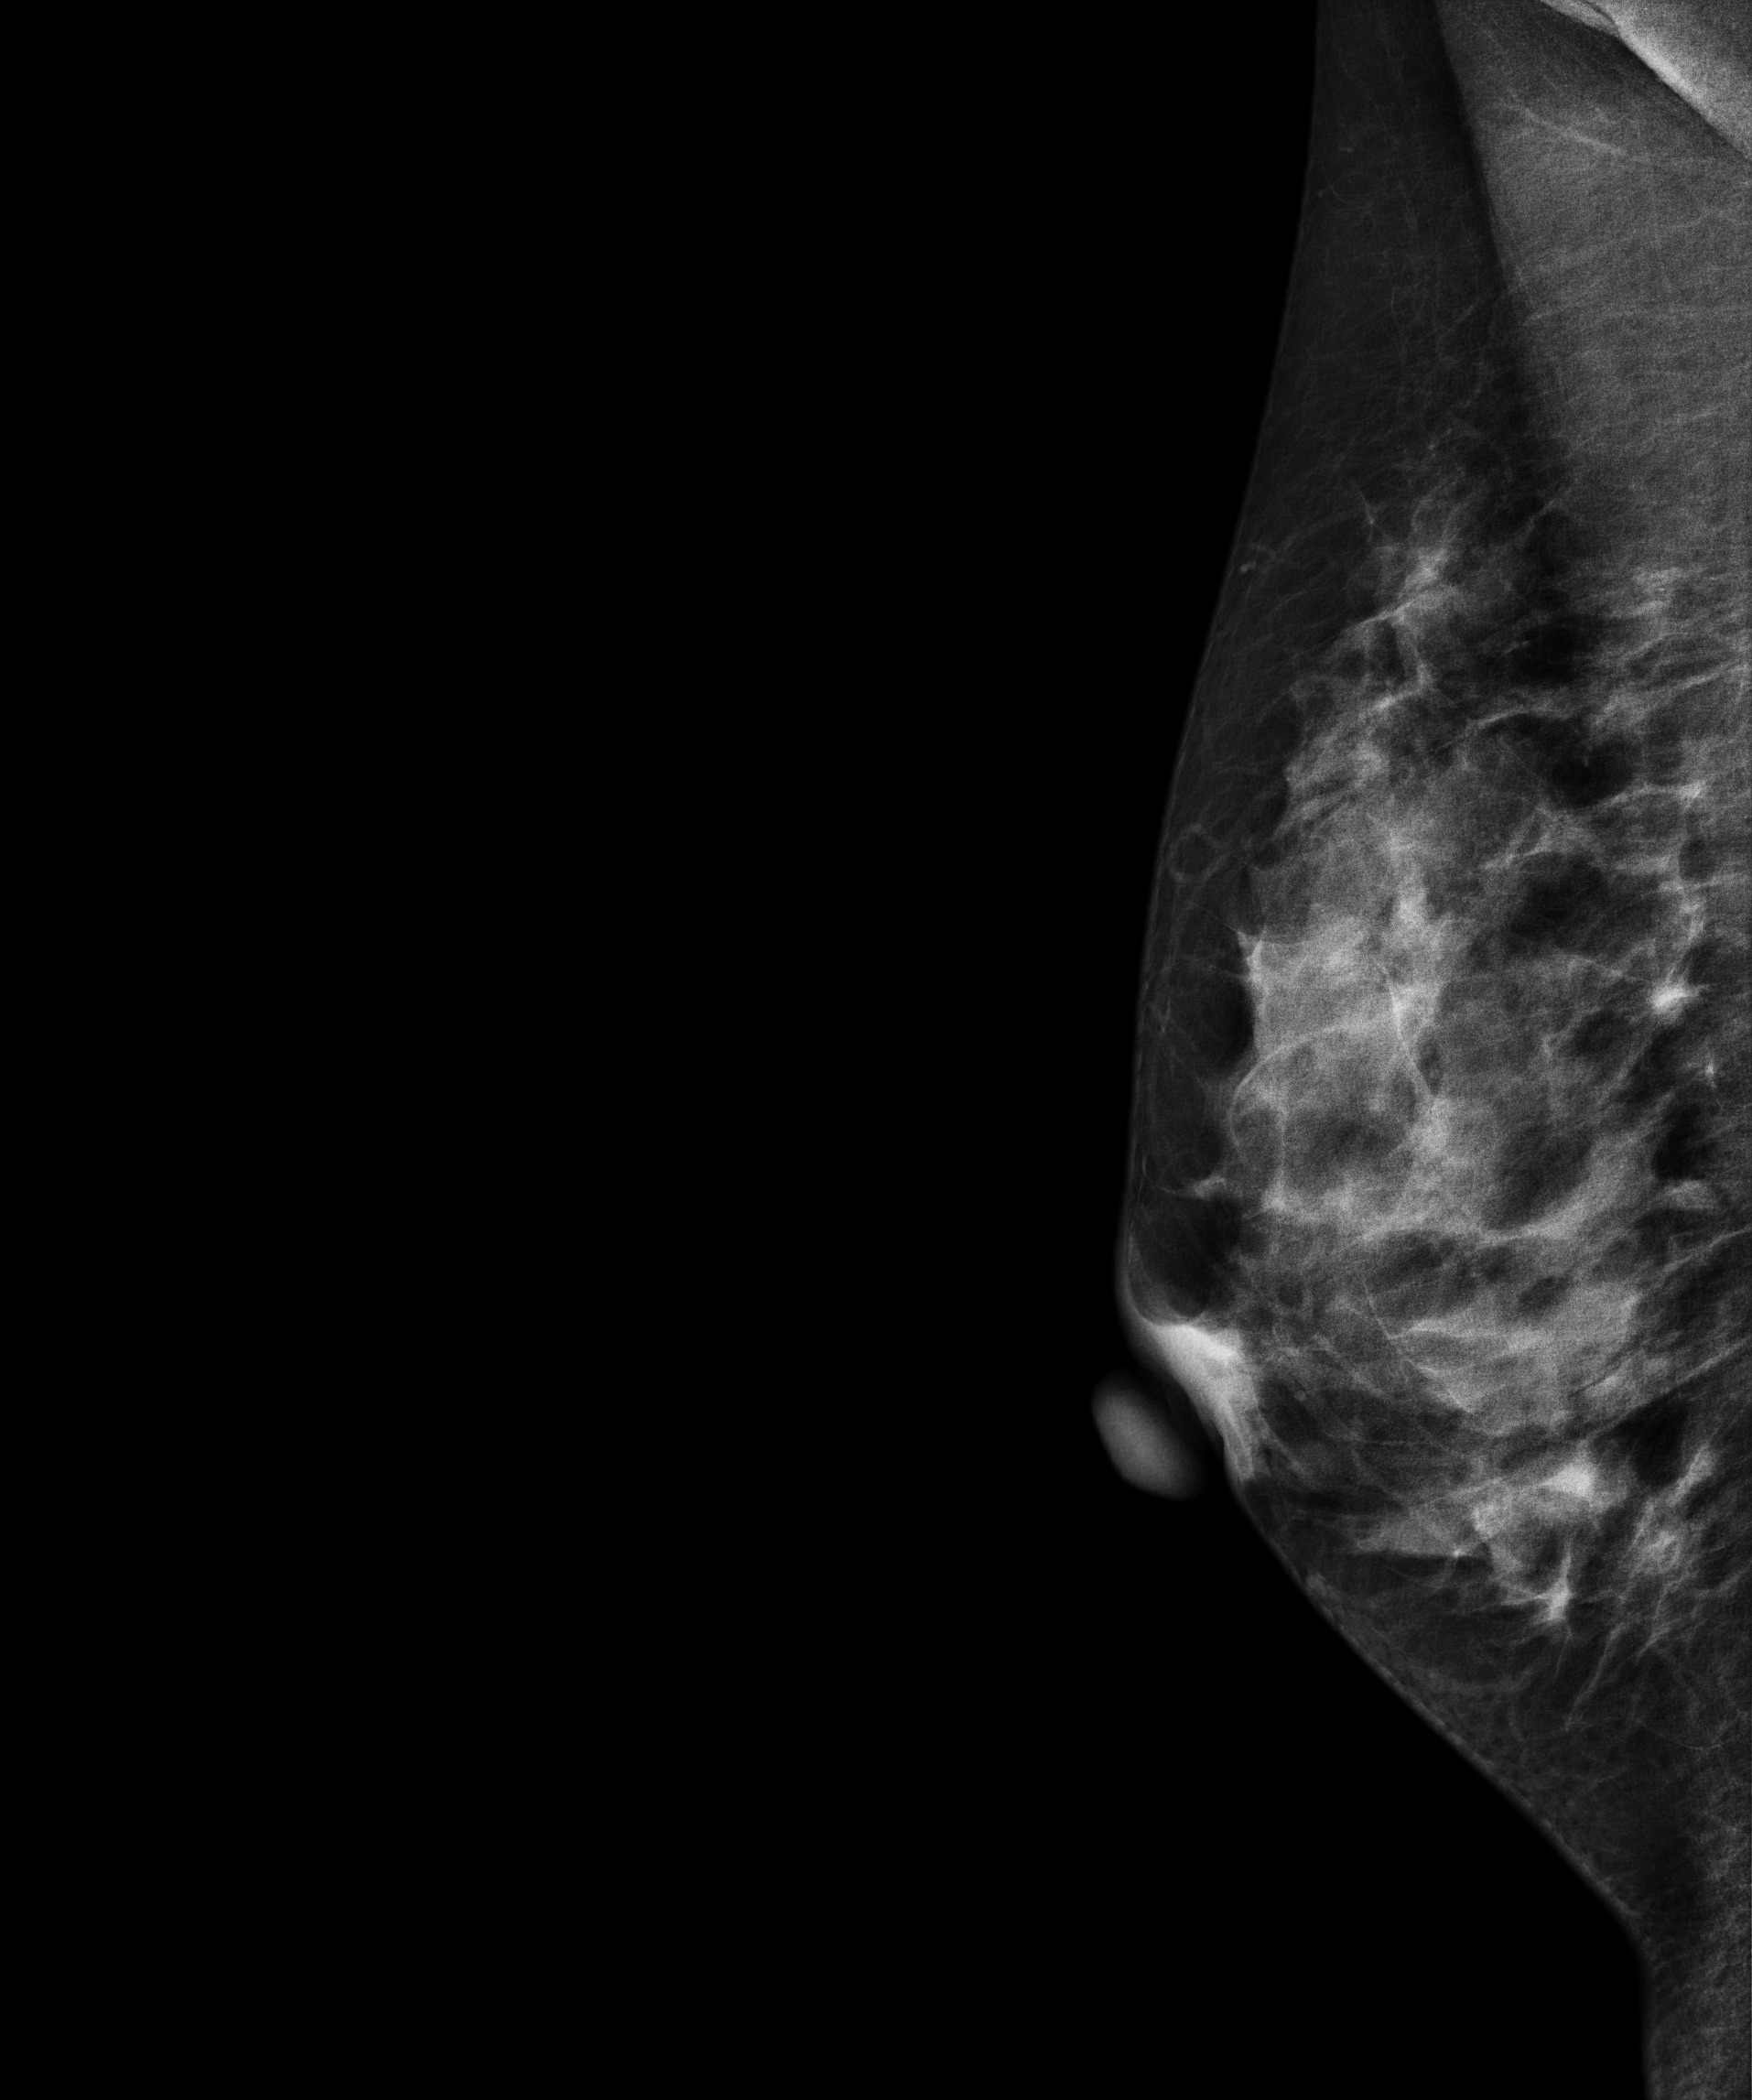
Mammogram — right medio-lateral oblique. 52-year-old patient.
Contralateral breast — no documented abnormality on this side.